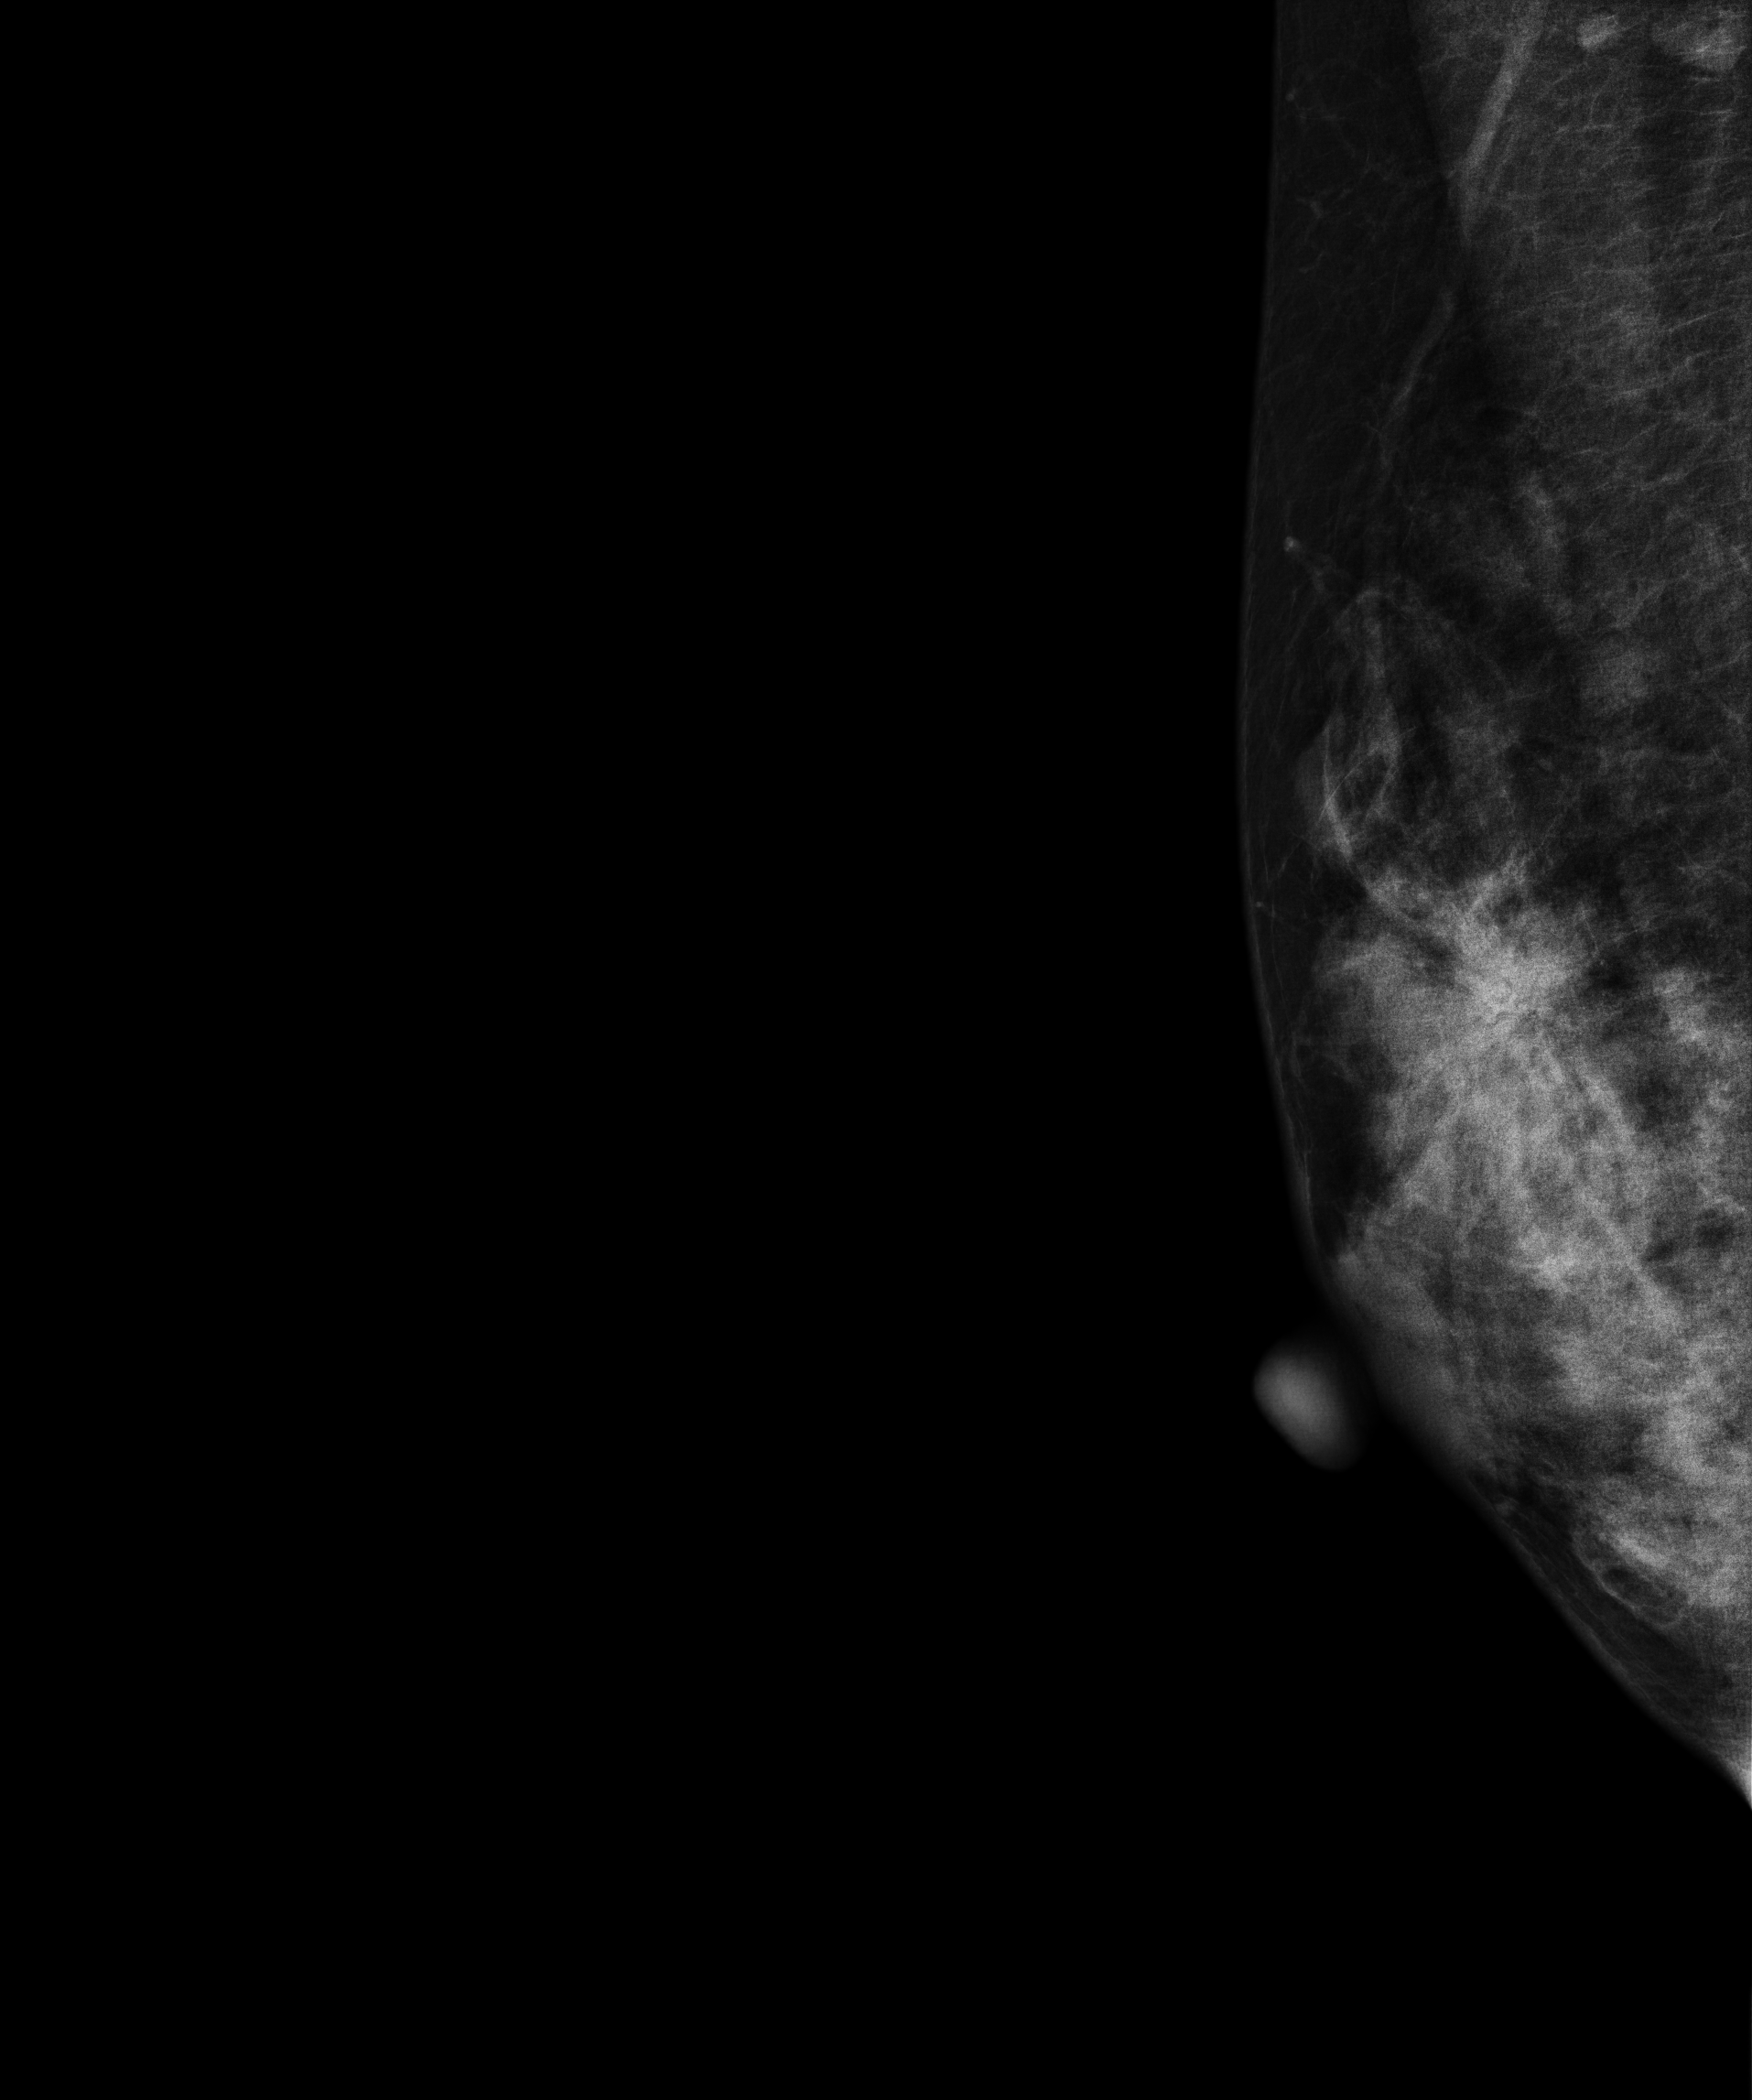
MLO mammogram of the right breast. 42 y/o patient.
This breast has a mass, histologically confirmed benign.